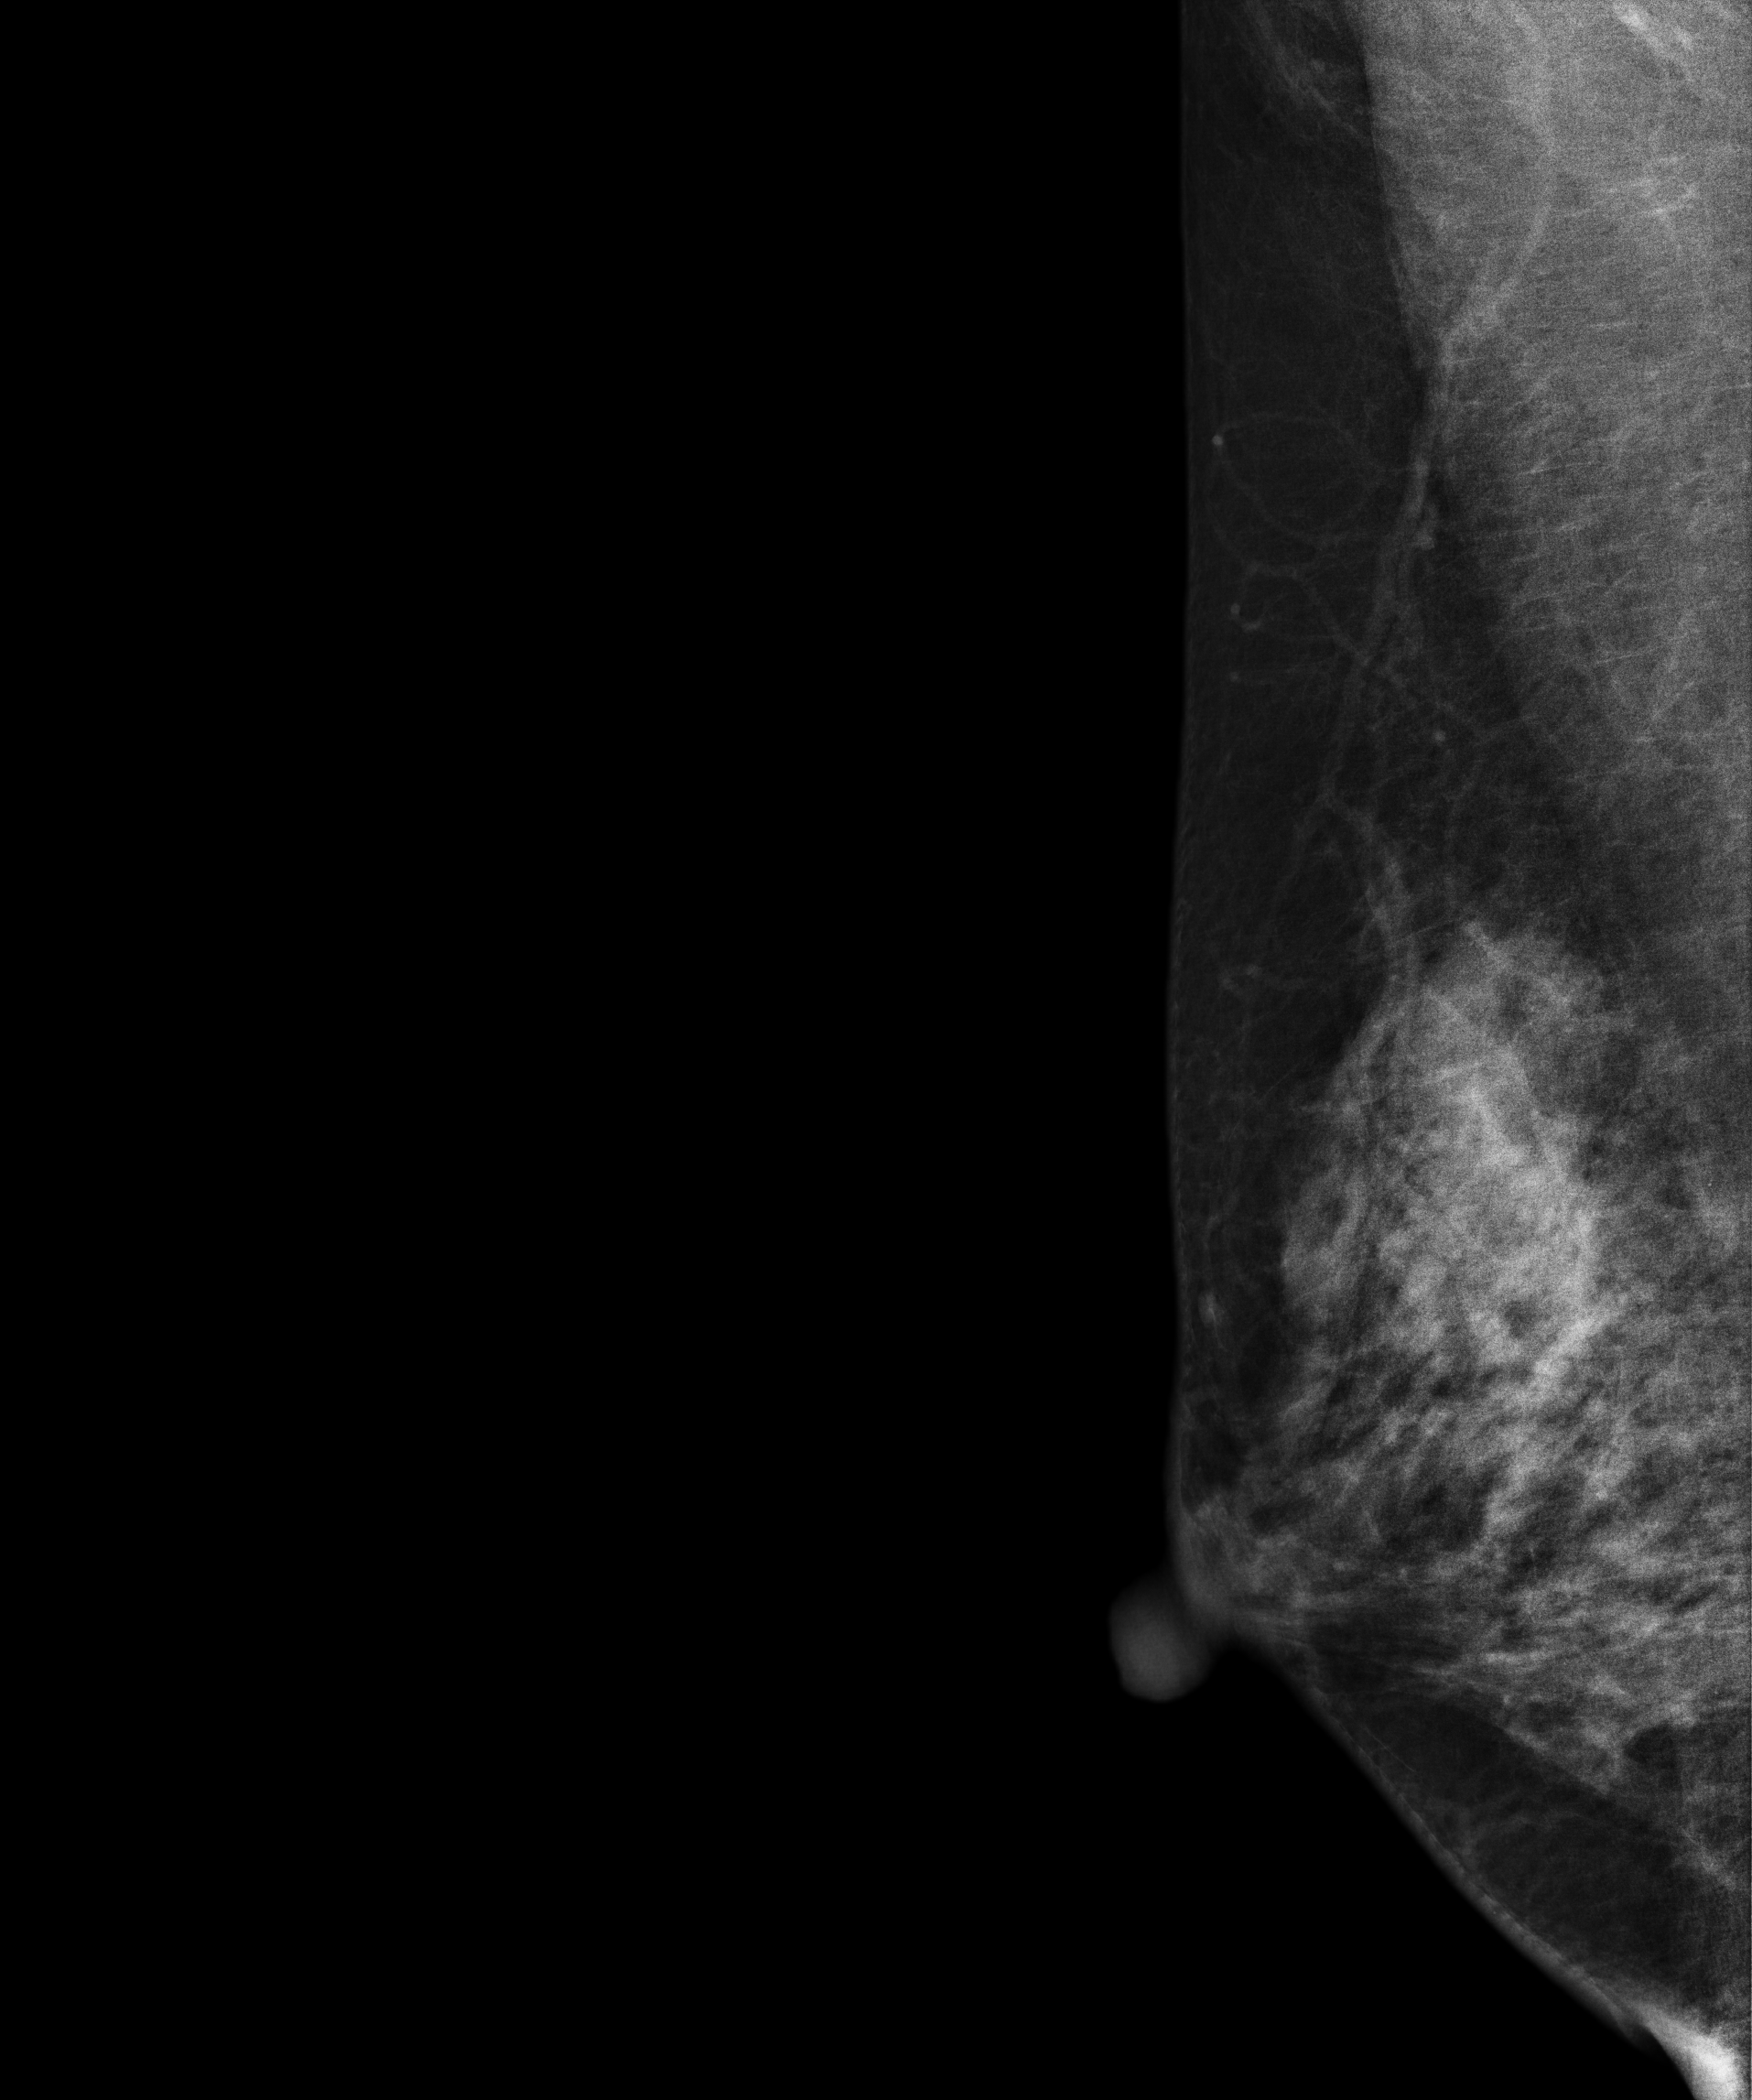
Mammogram — right medio-lateral oblique. 34-year-old patient.
Contralateral breast — no documented abnormality on this side.